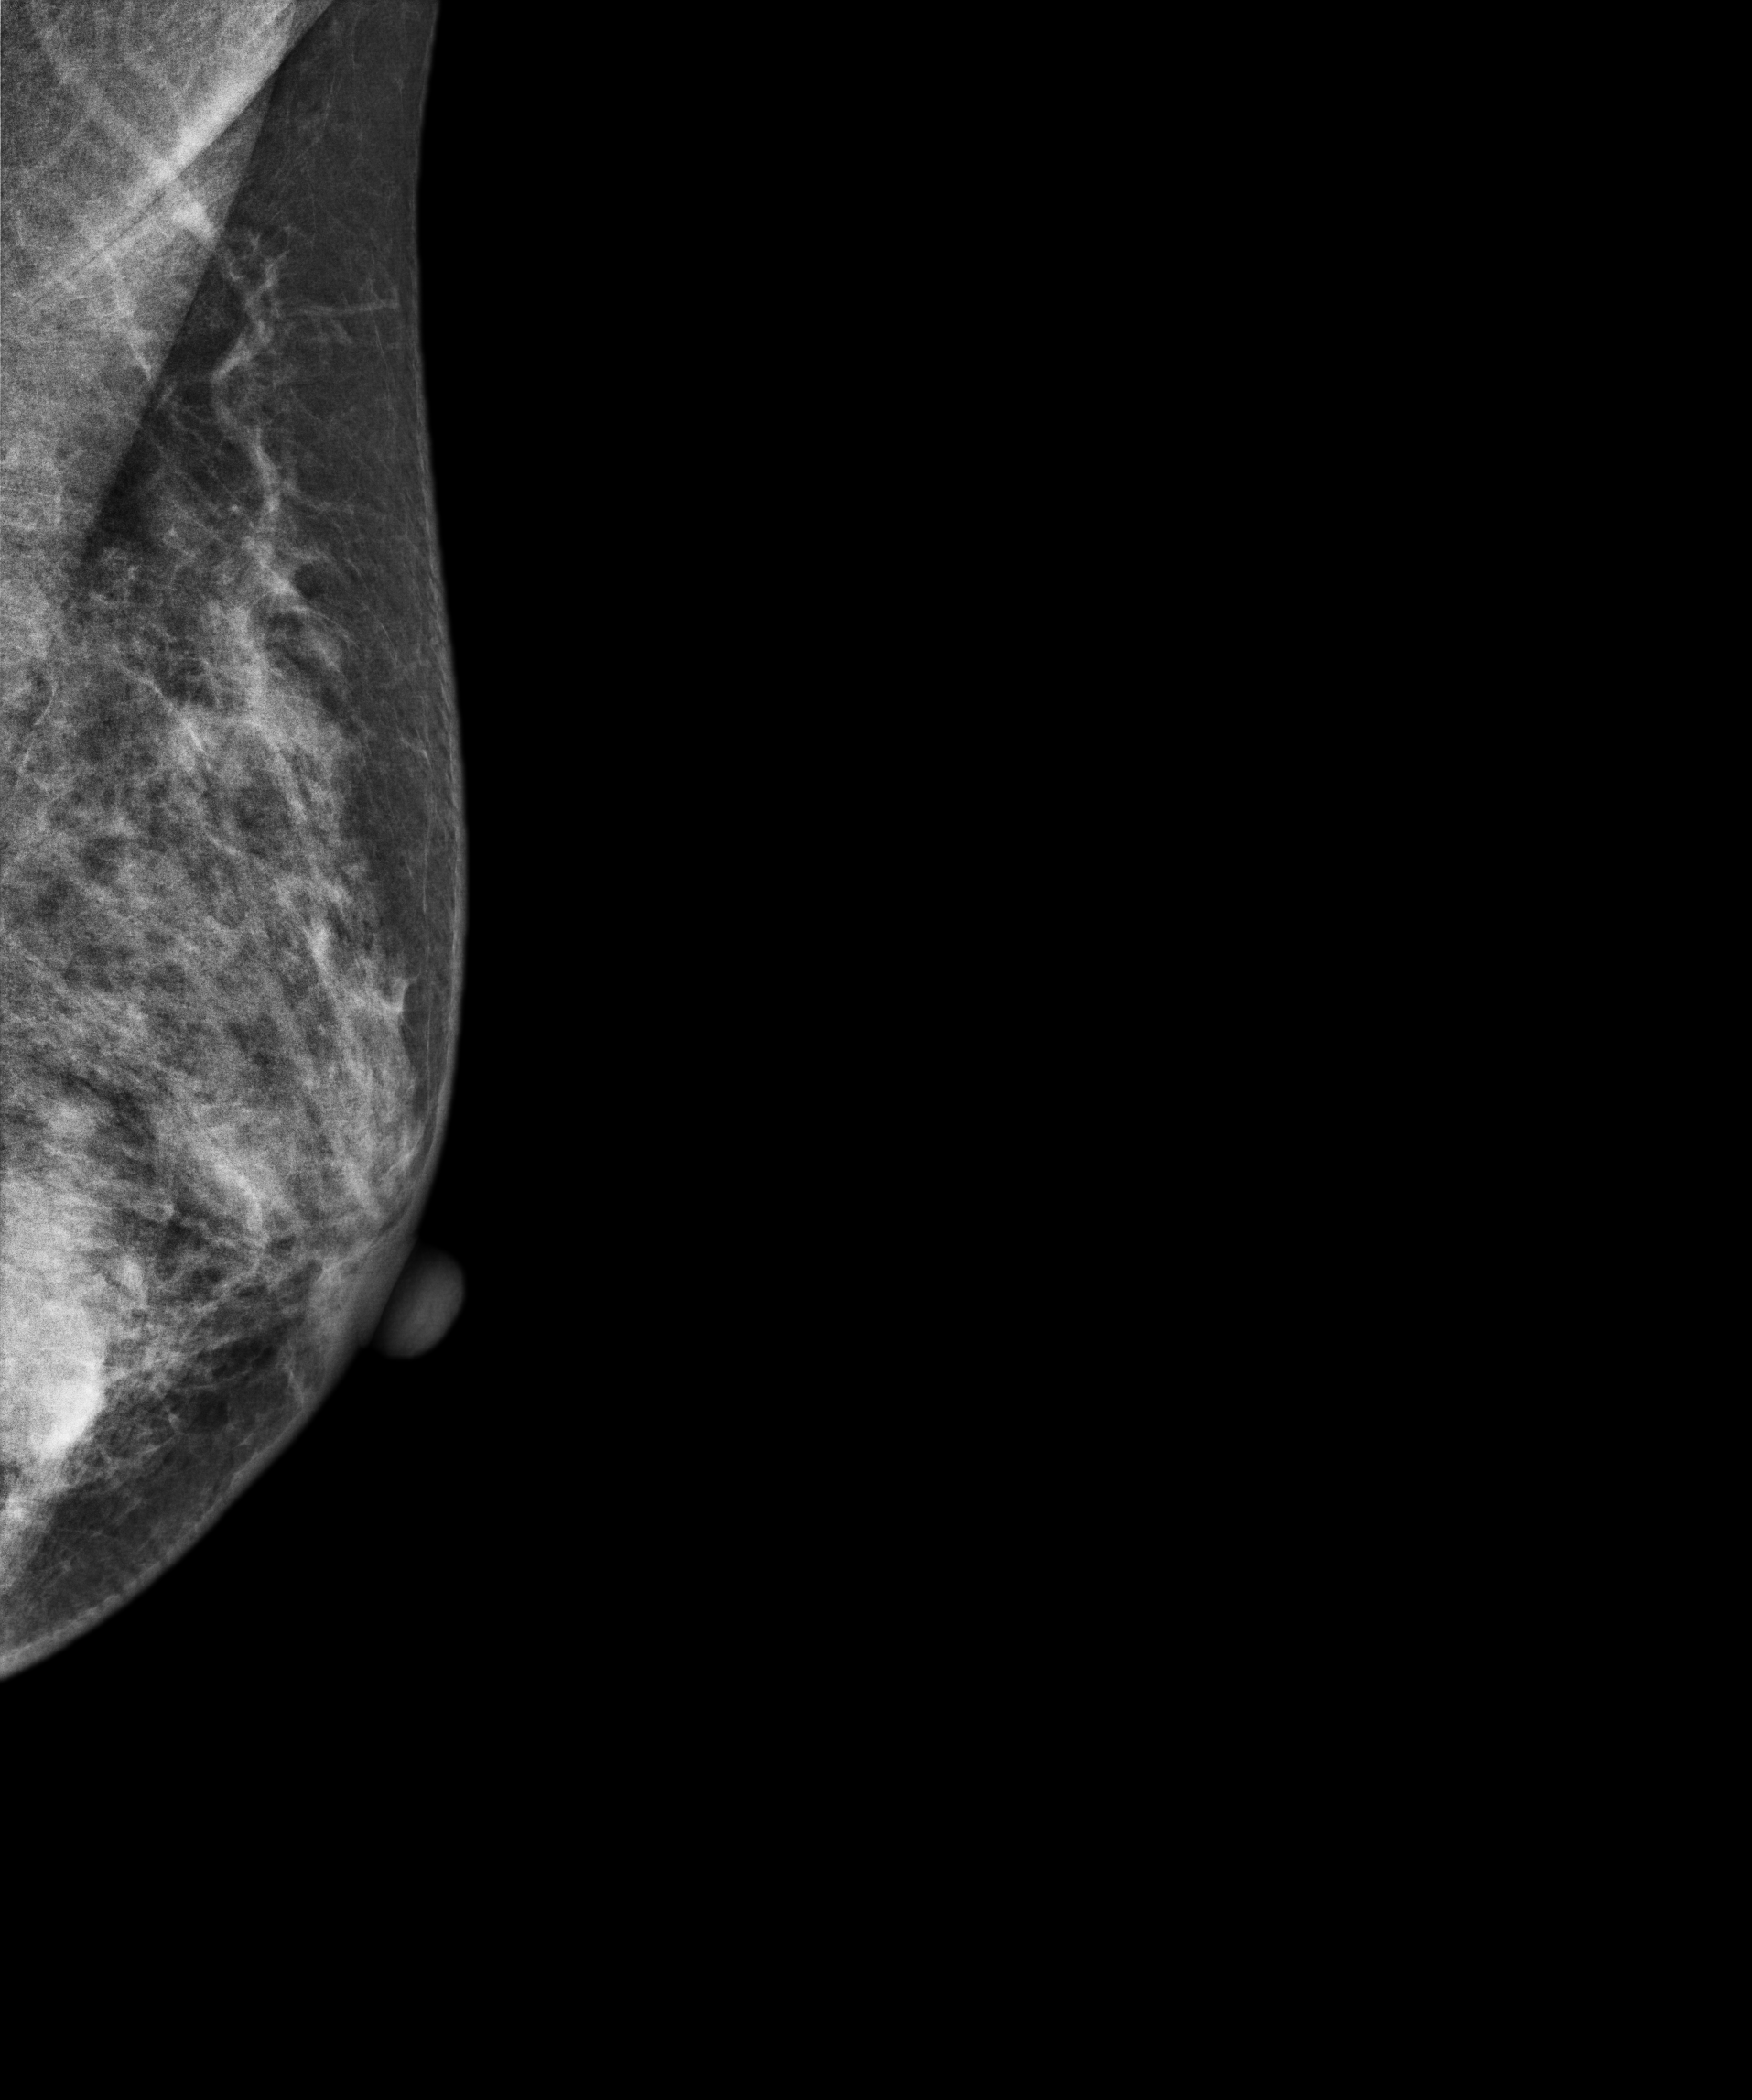
Medio-lateral oblique mammogram of the left breast. 56-year-old patient.
This breast has a mass, biopsy-proven malignant. Molecular subtype: triple-negative.